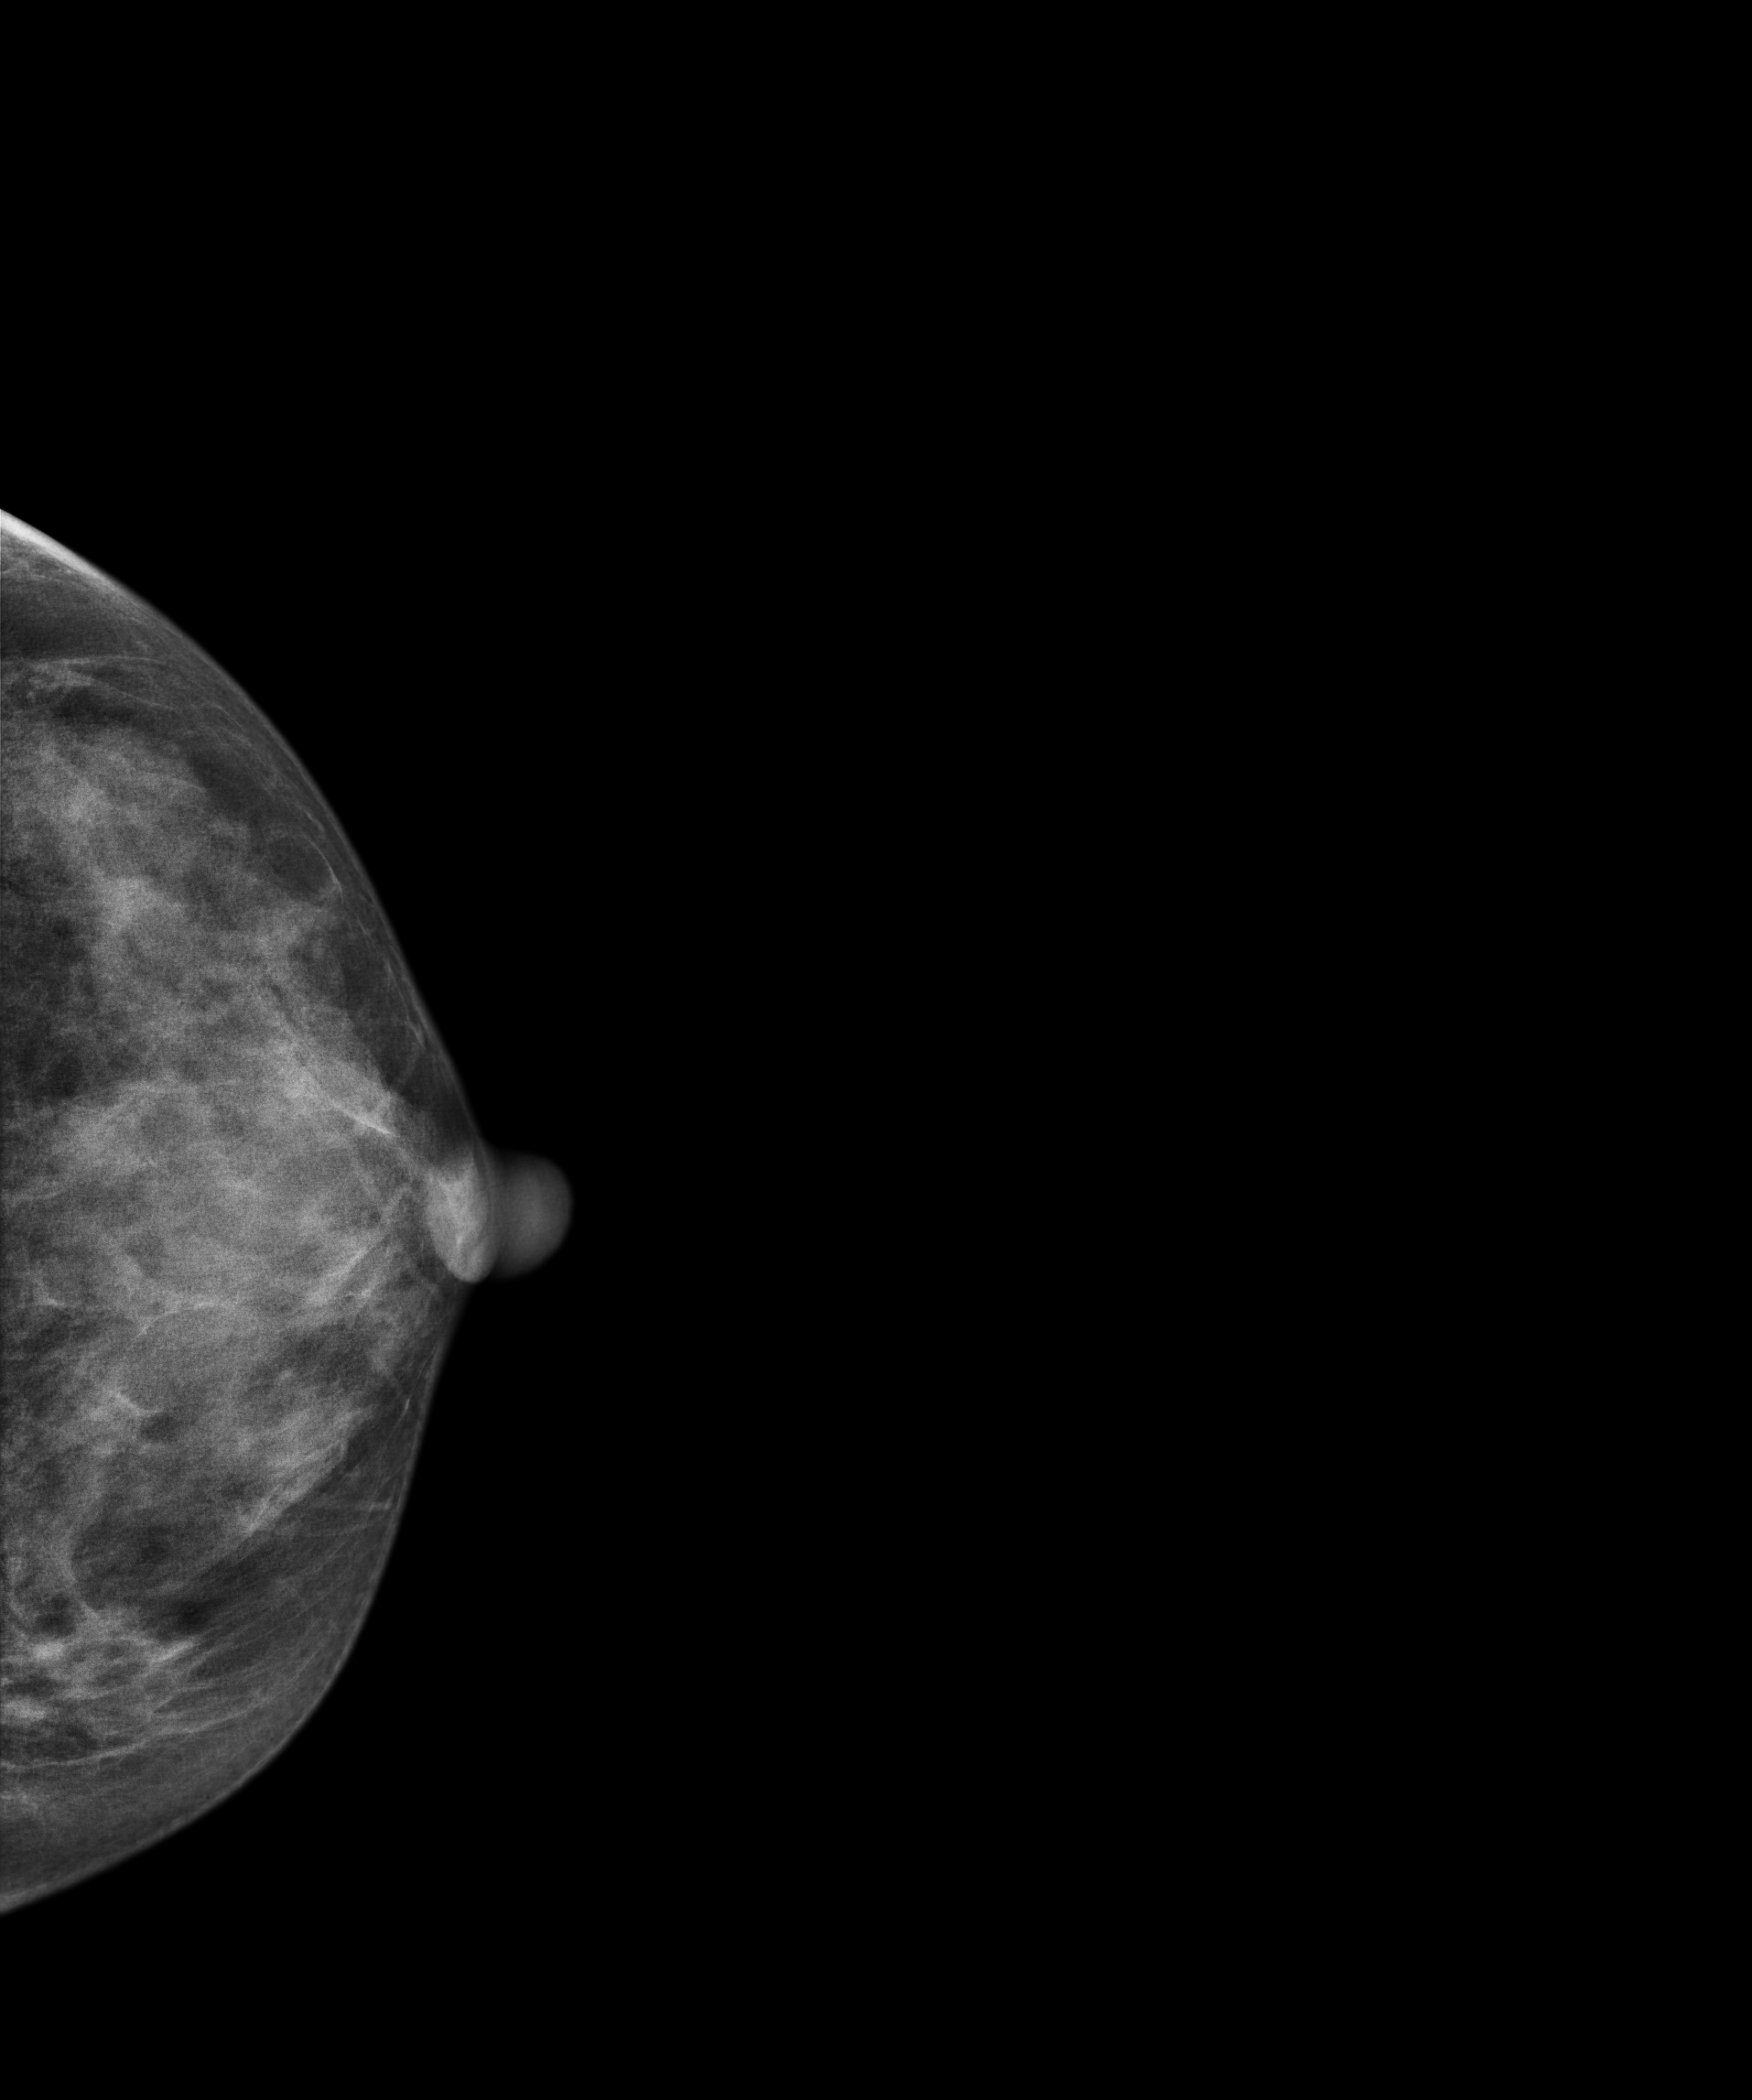
Digital mammography. Left breast, cranio-caudal projection. Patient age 37.
Contralateral breast — no documented abnormality on this side.